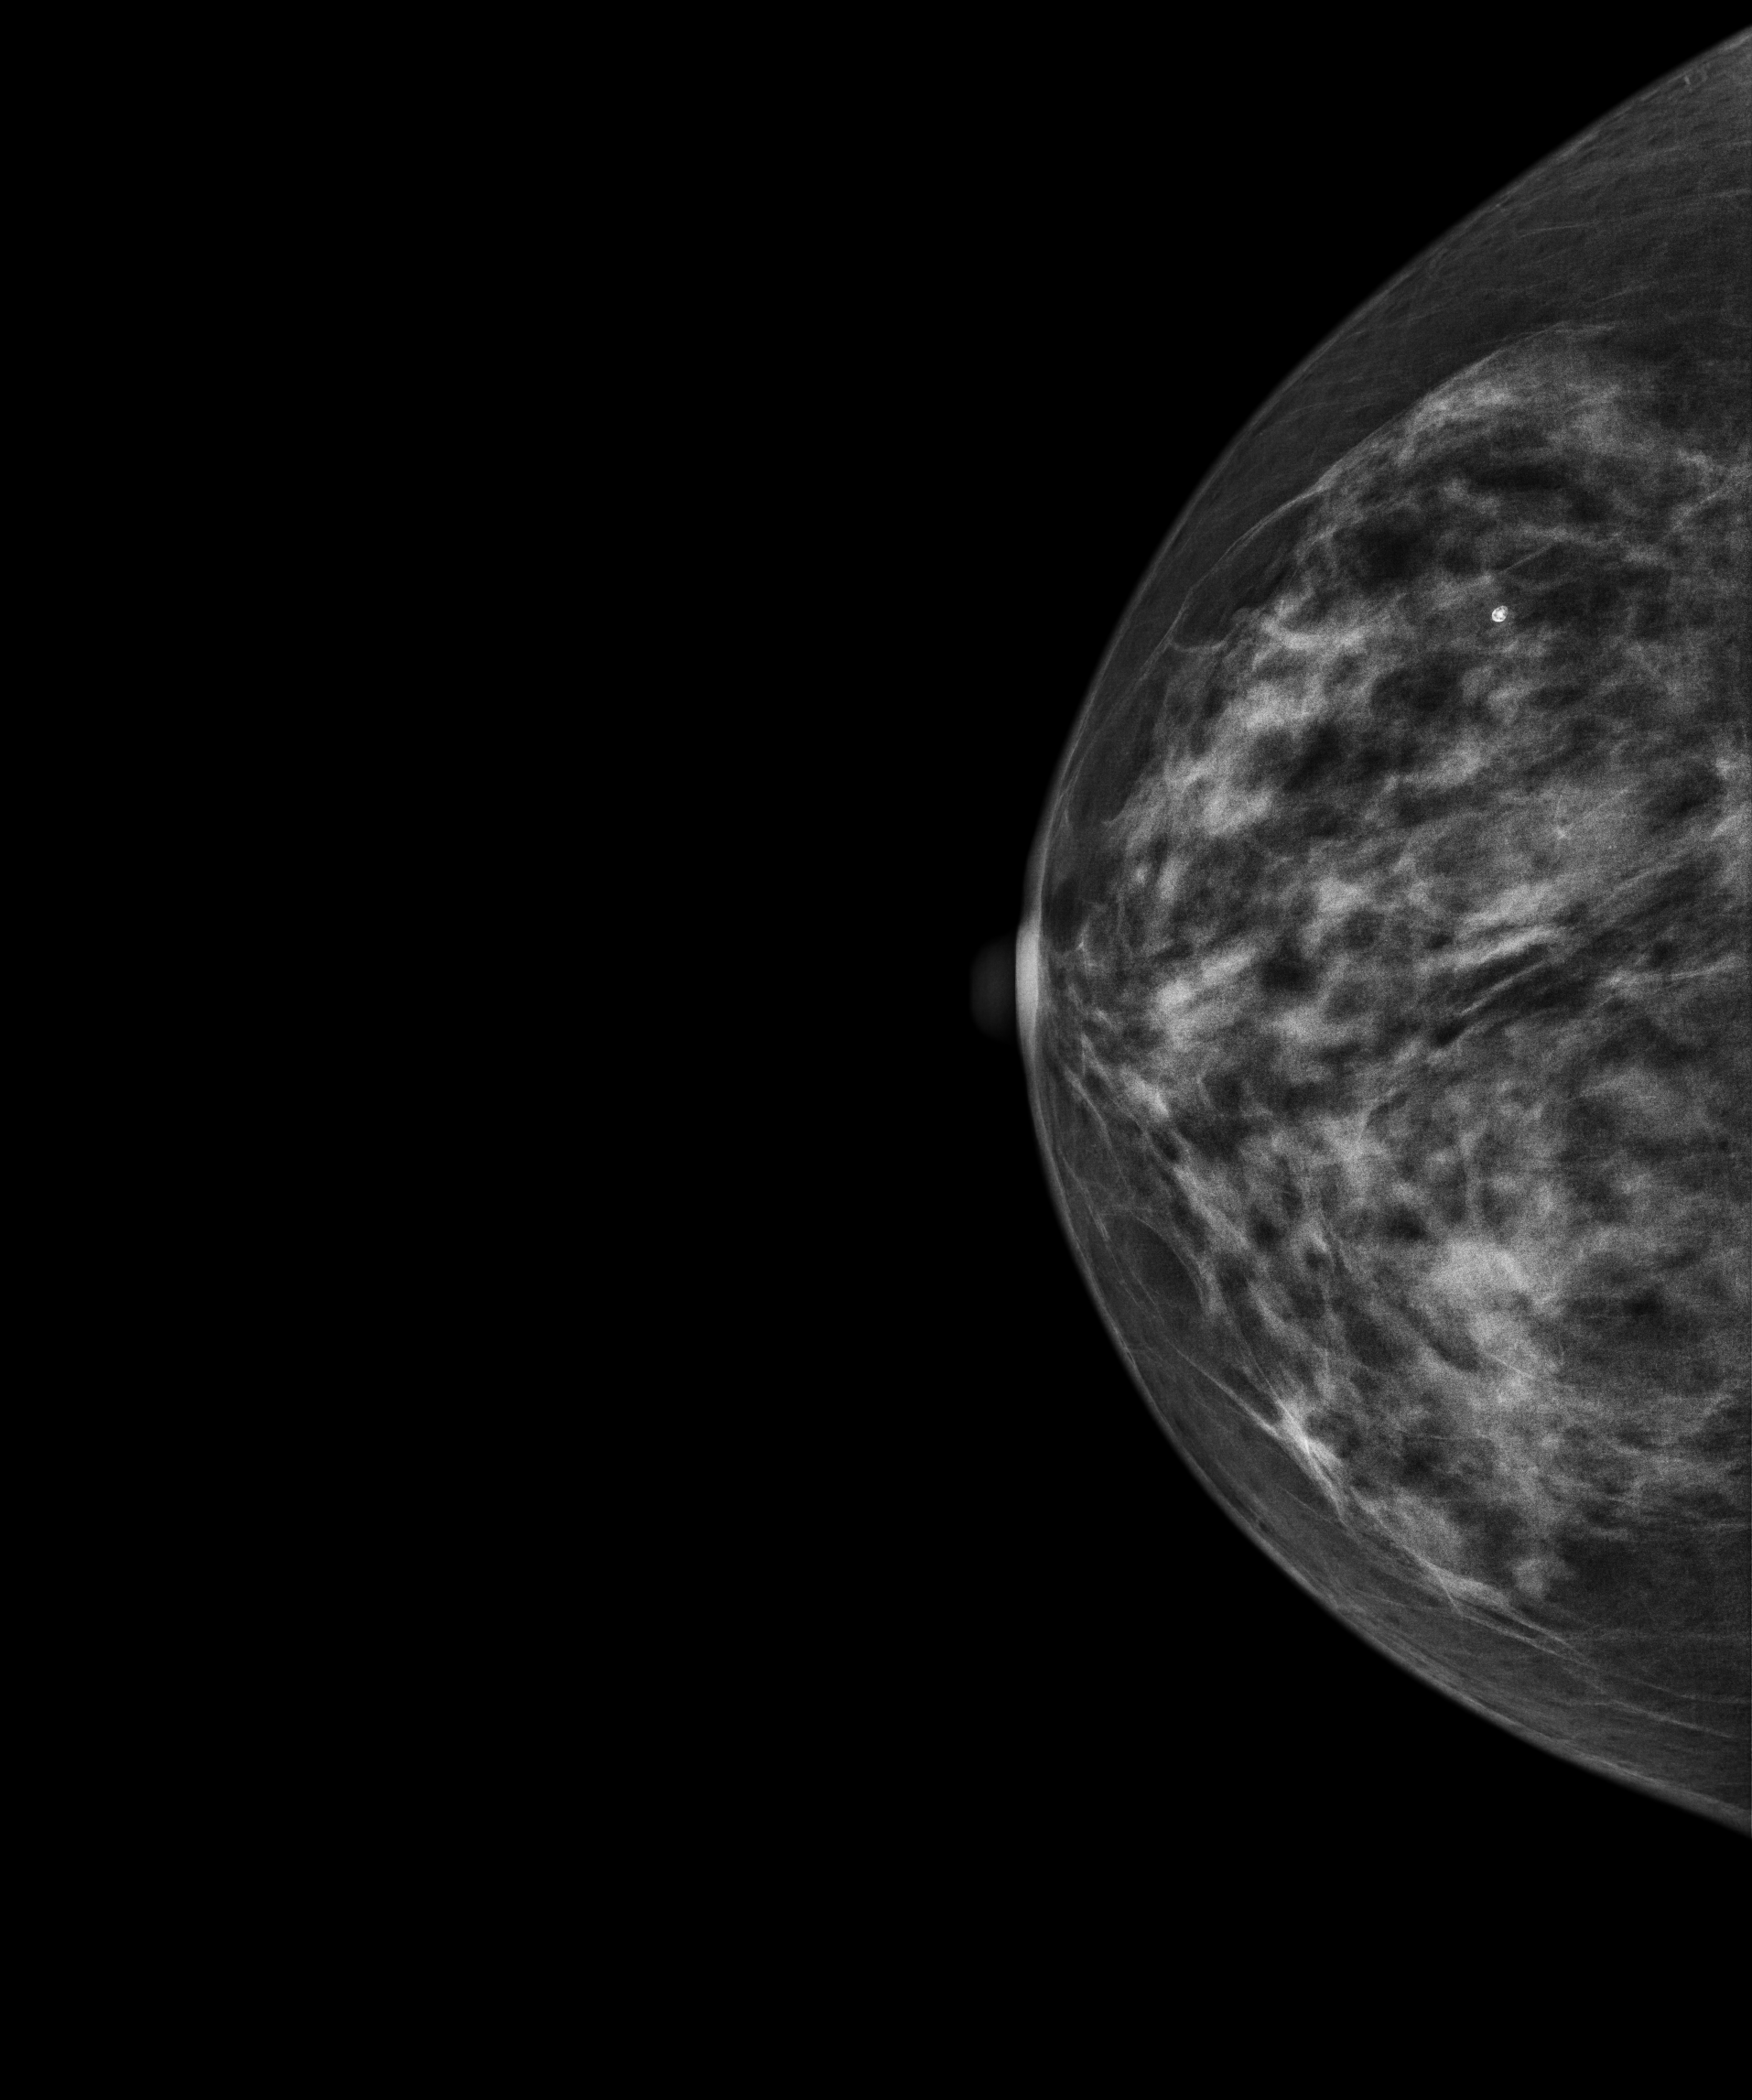
CC mammogram of the right breast. Patient age 58.
This breast has a mass, biopsy-confirmed malignant. Molecular subtype: luminal A.